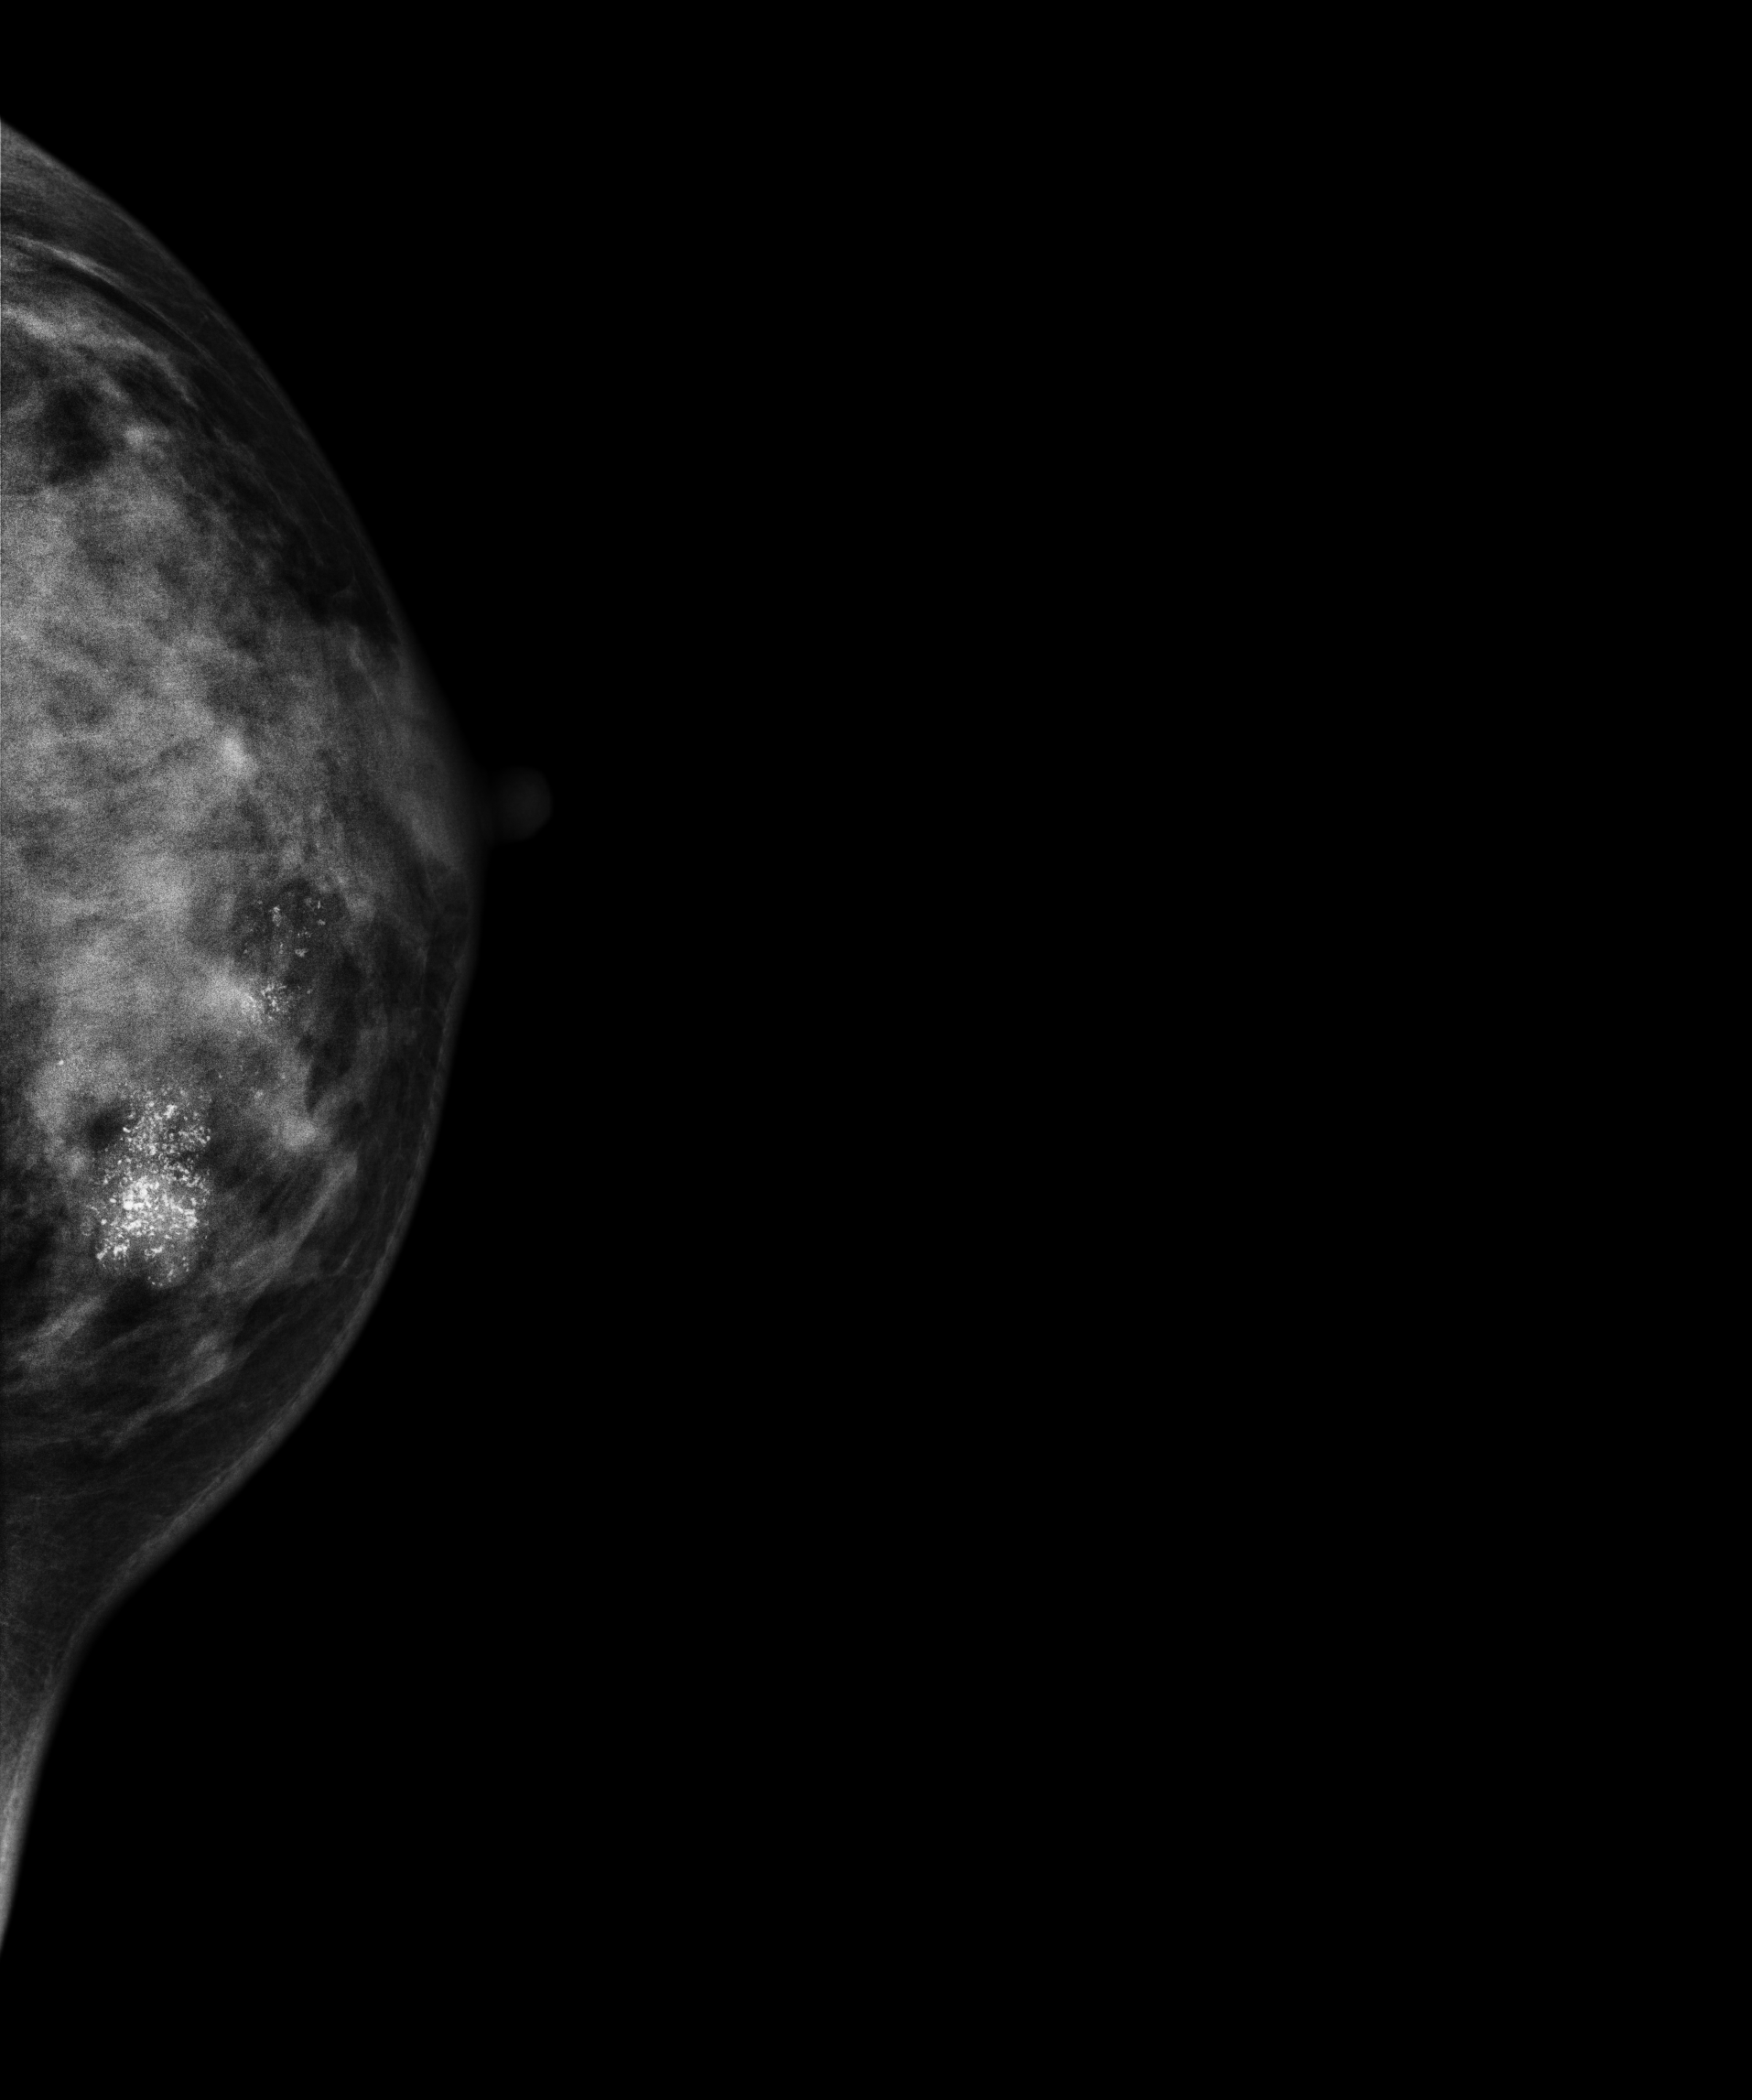
Digital mammography. Left breast, CC projection. 33-year-old patient.
This breast has calcifications, biopsy-confirmed malignant.